MLO mammogram of the right breast. 53 y/o patient.
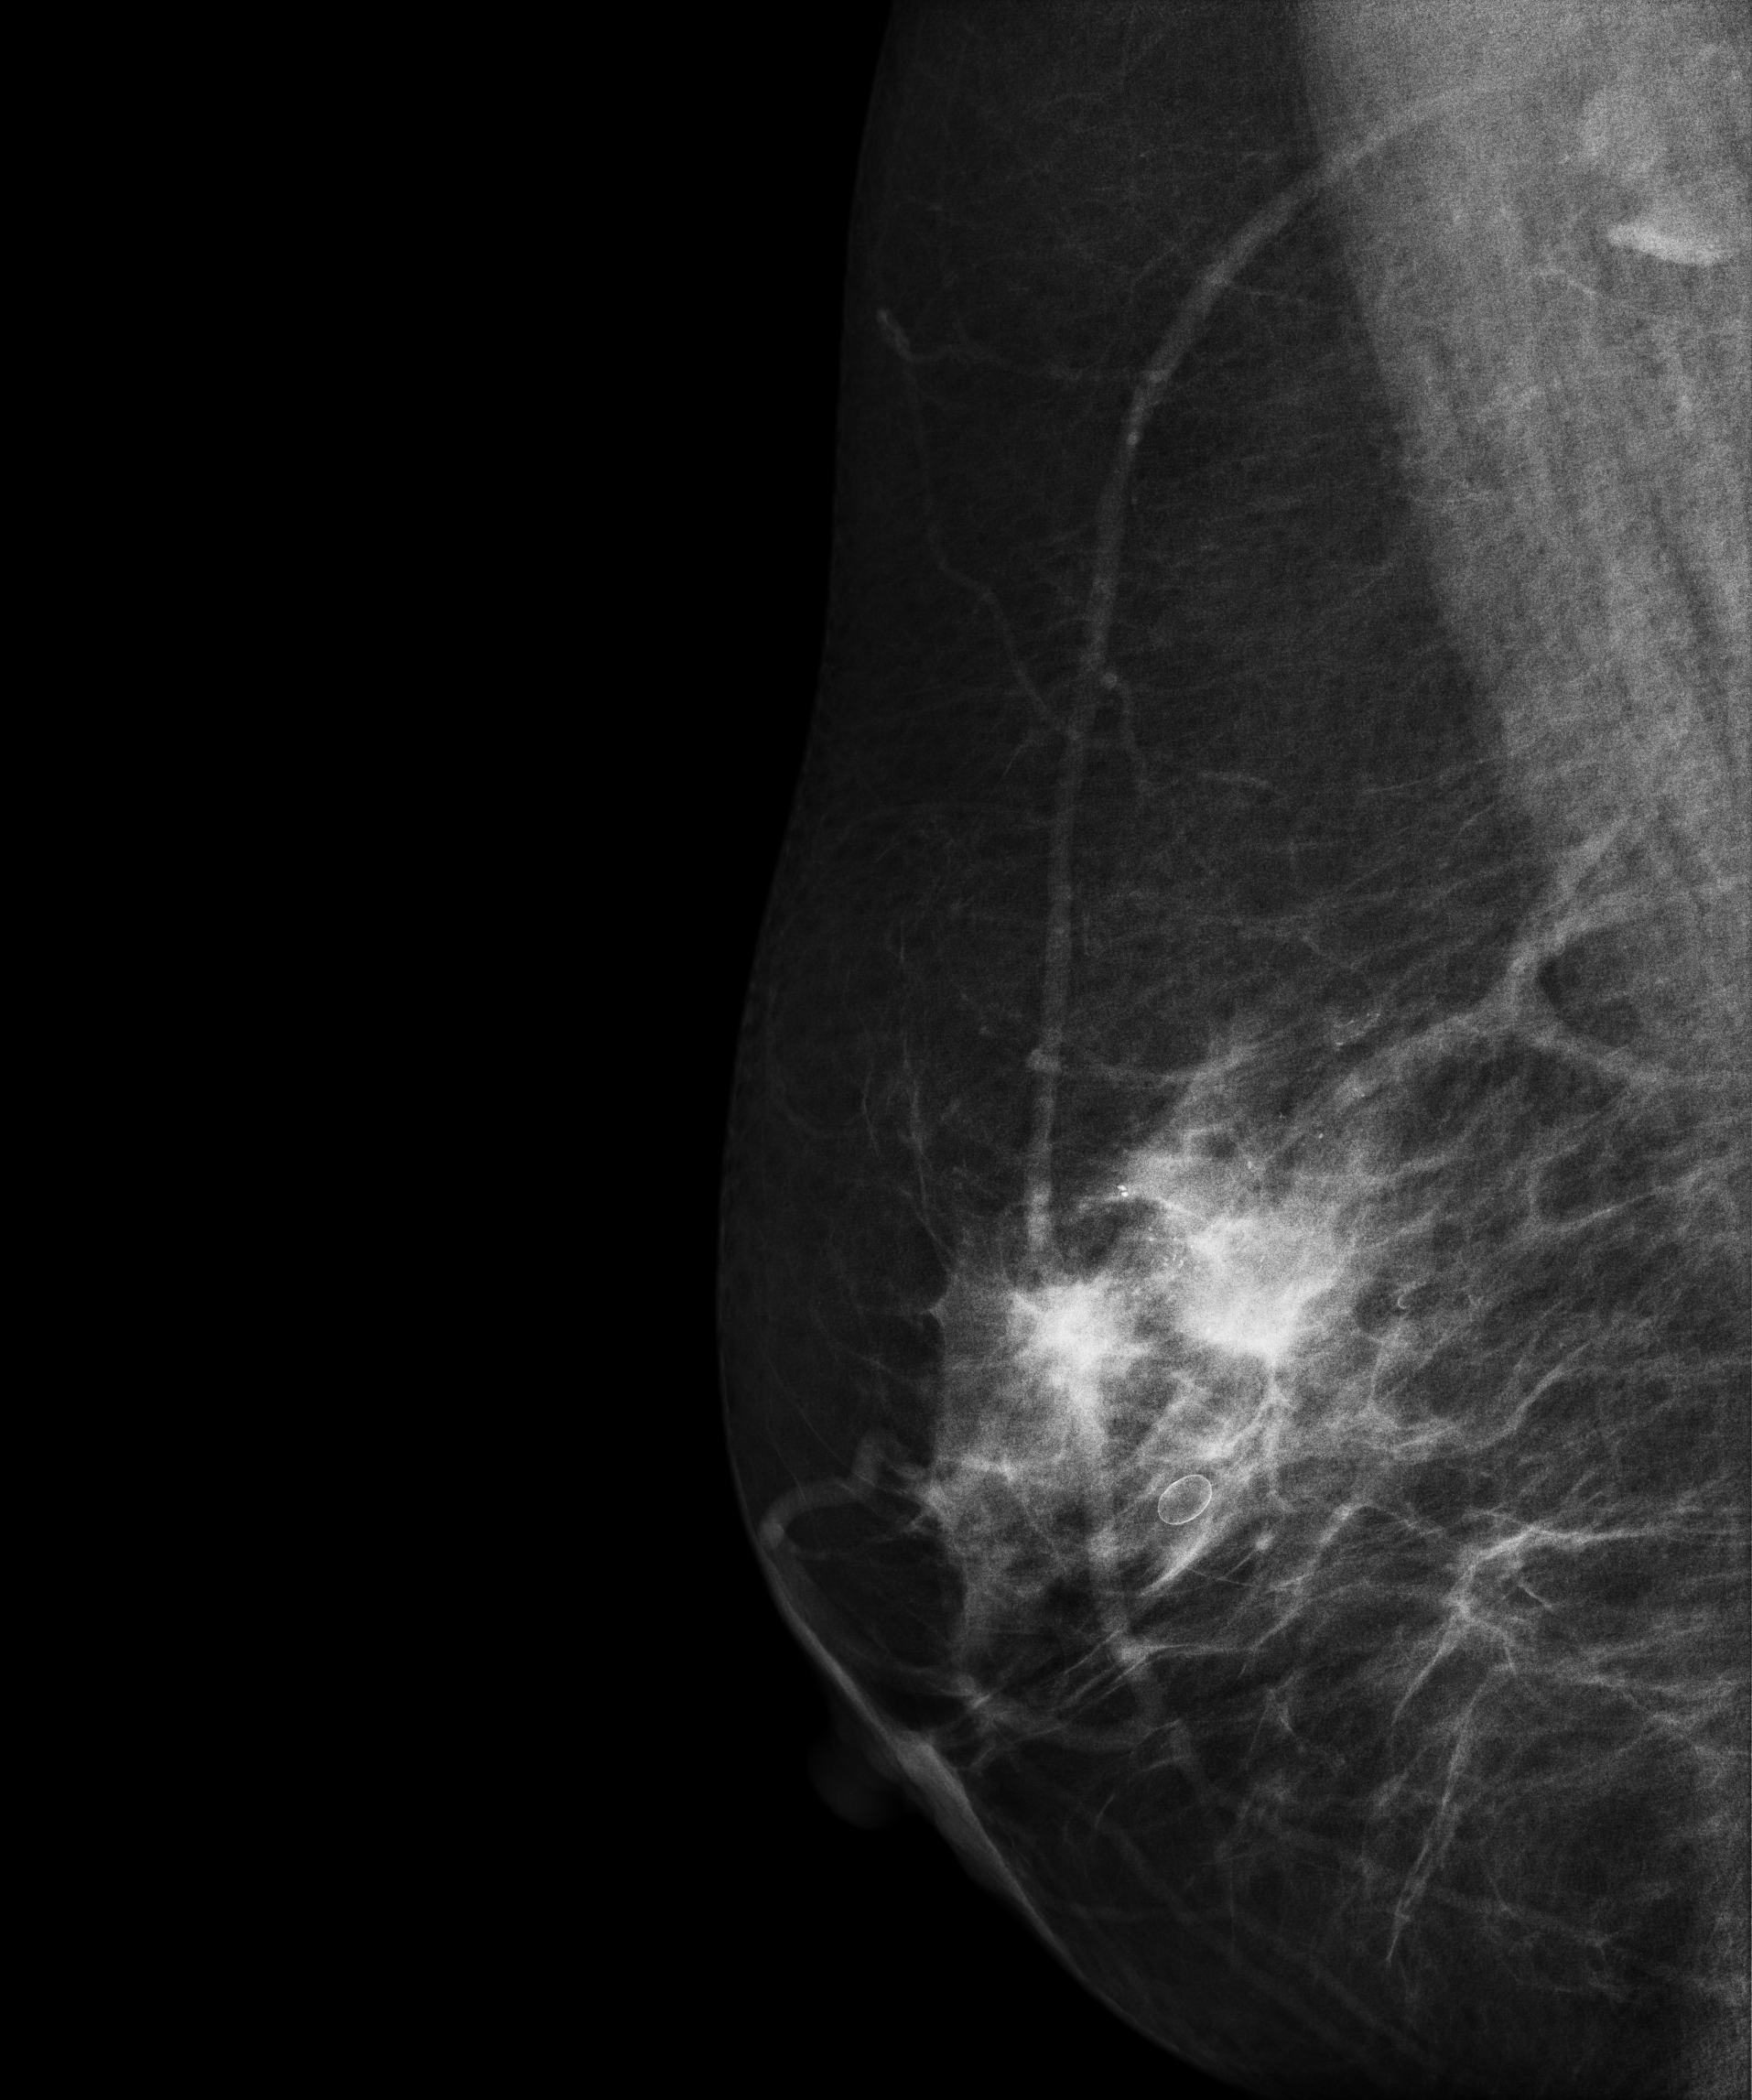
This breast has a mass, pathology-confirmed malignant. Molecular subtype: HER2-enriched.